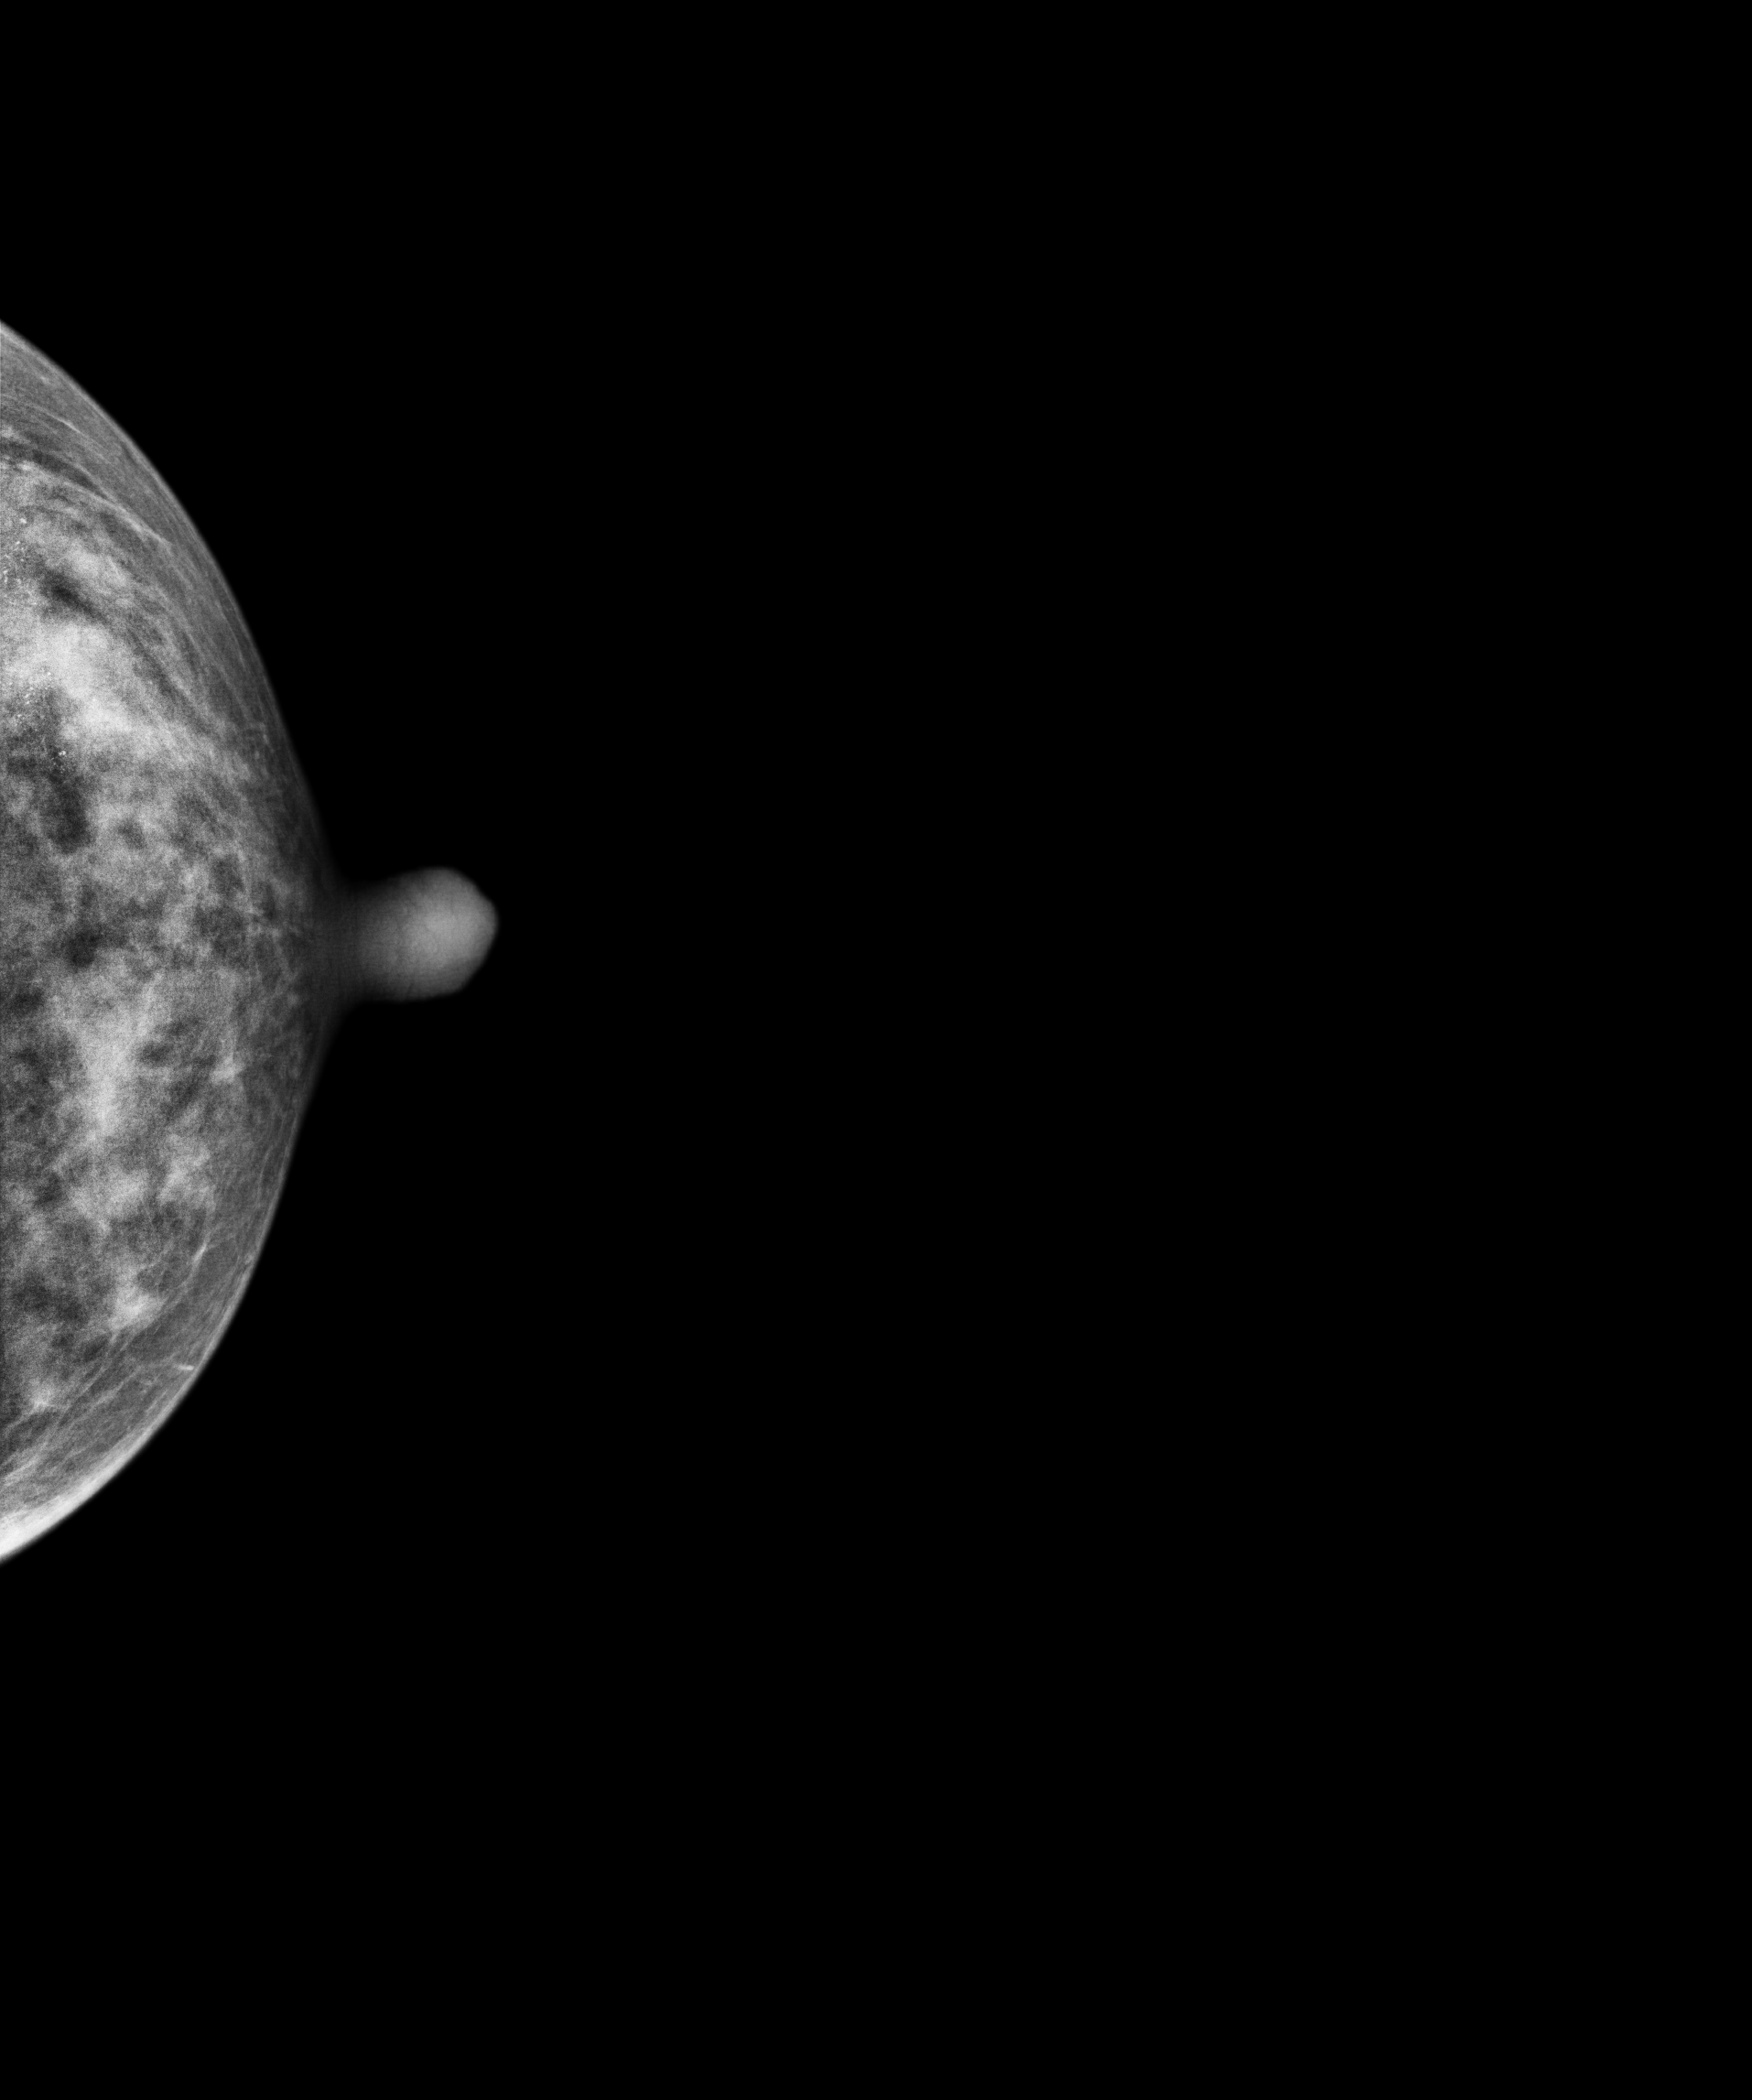
Mammogram, left breast, CC view. 41 y/o patient.
This breast has a mass and calcifications, pathology-confirmed malignant.